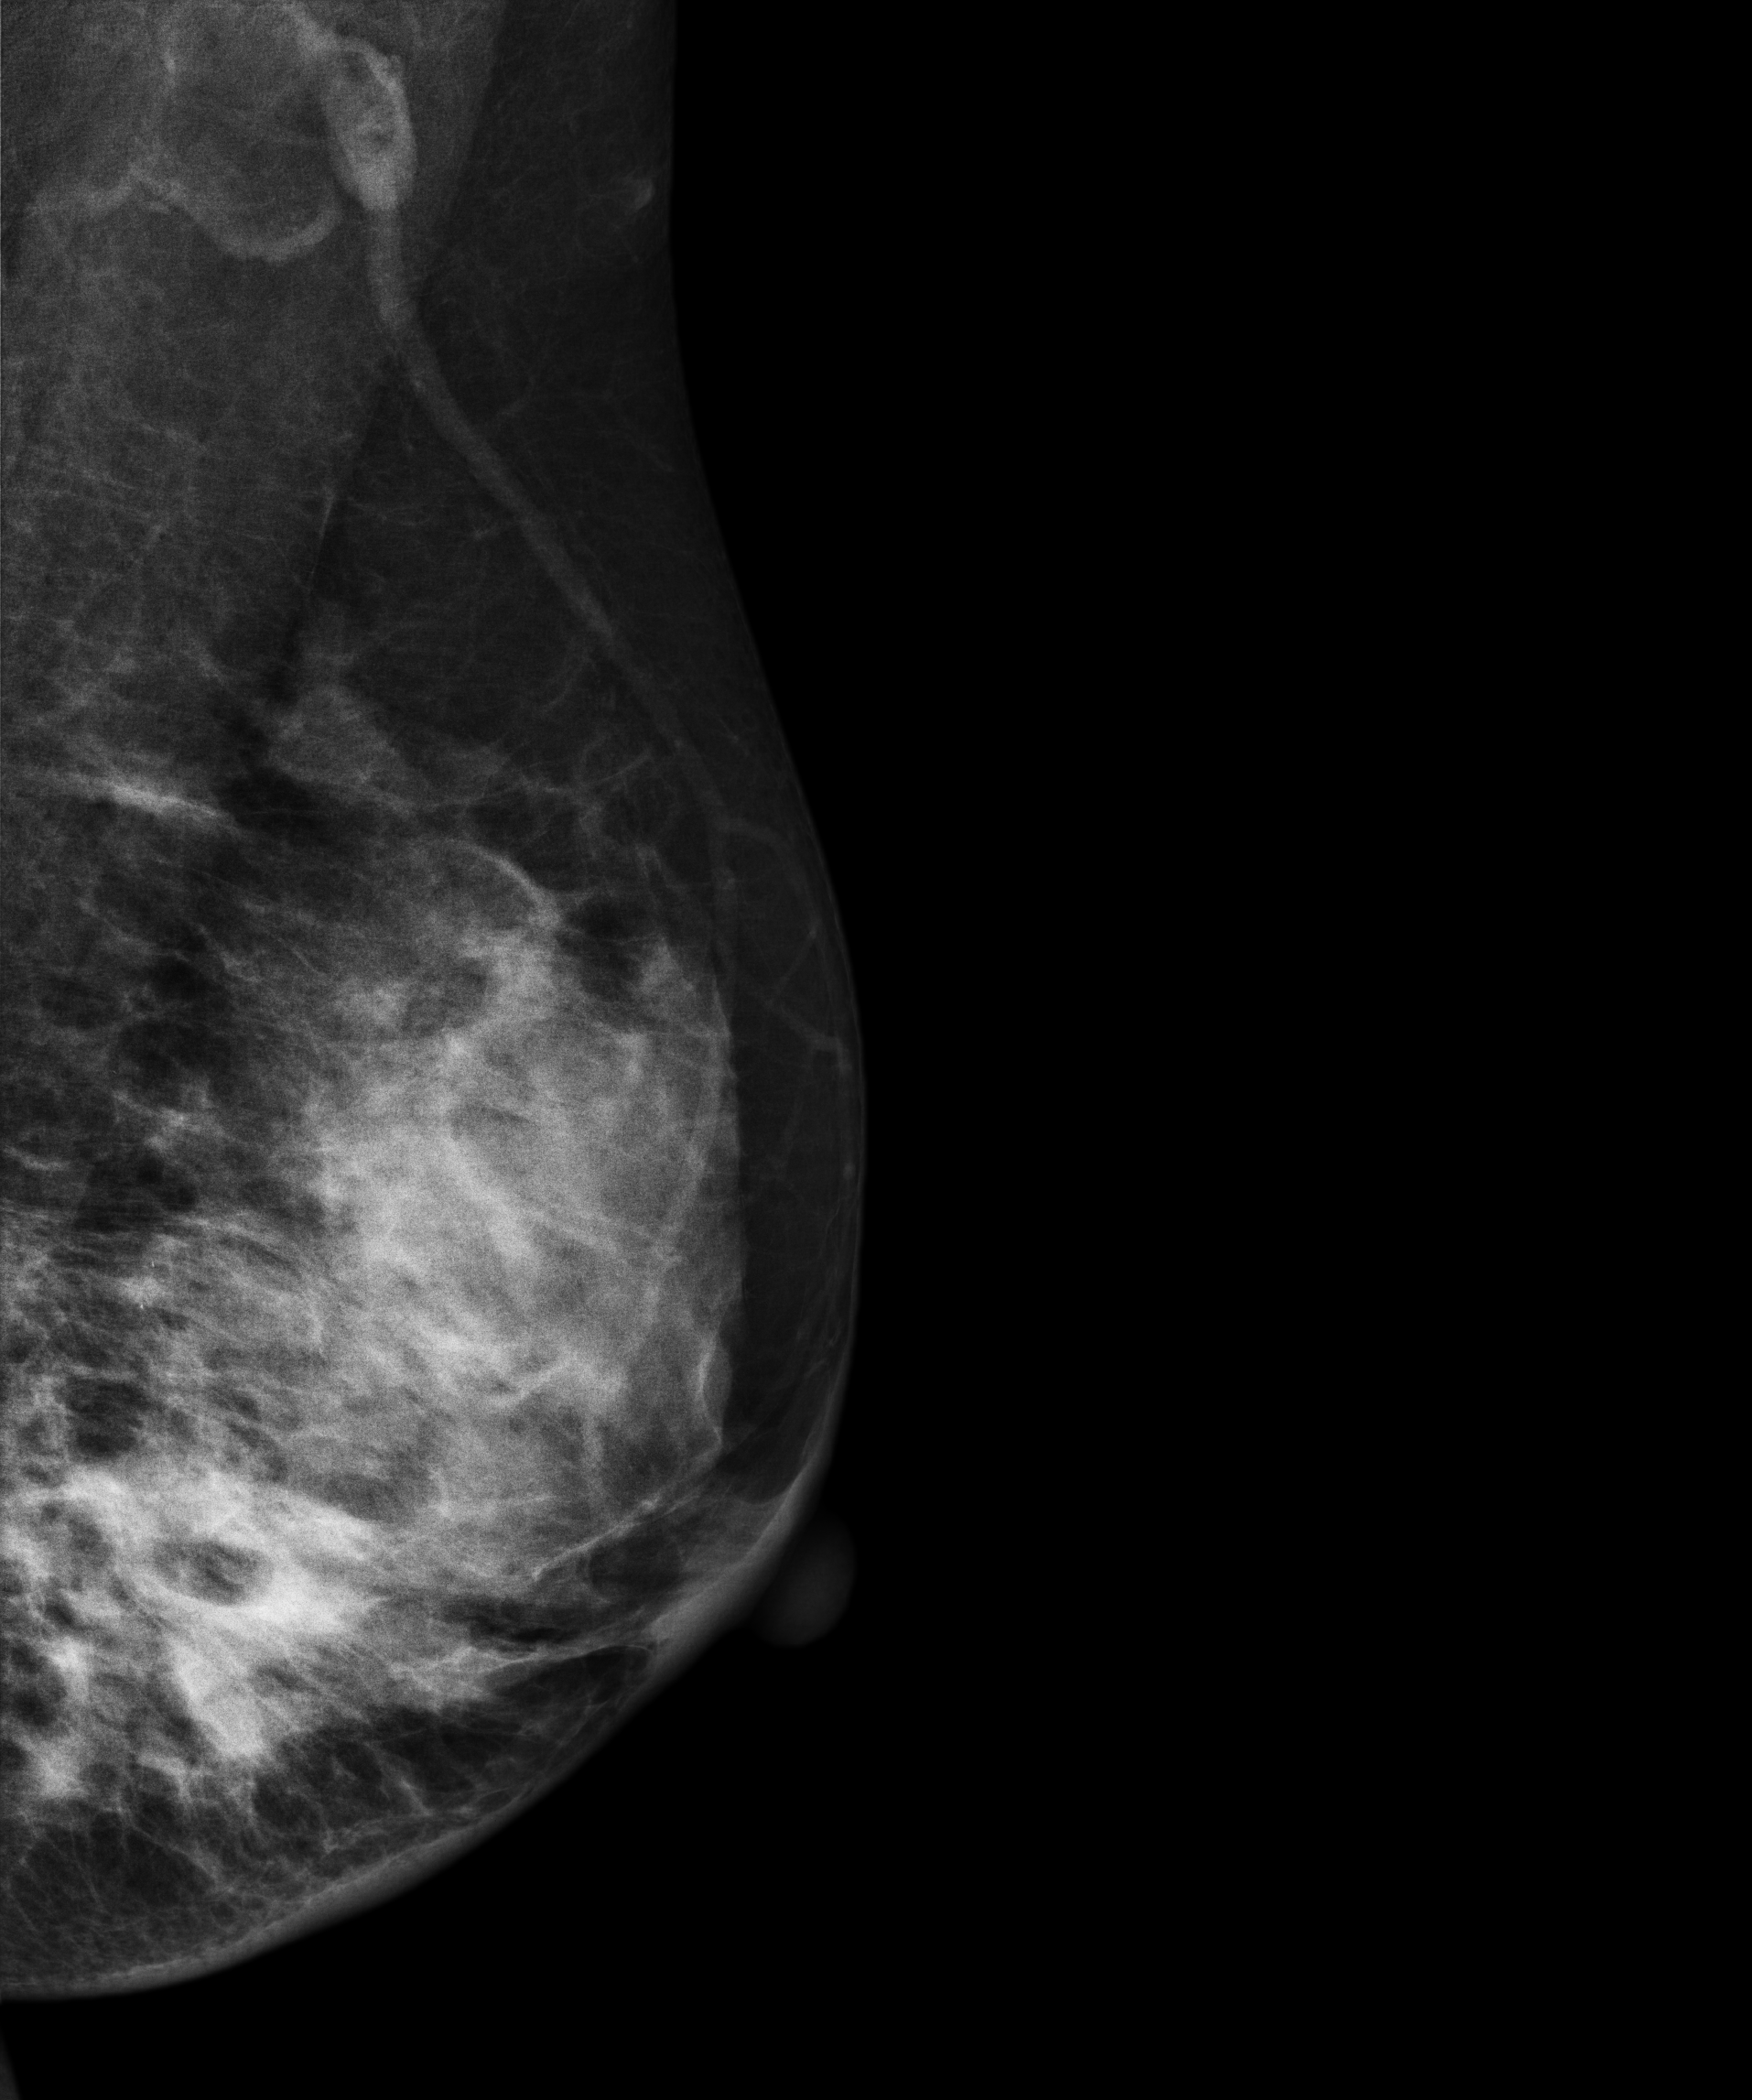
Medio-lateral oblique mammogram of the left breast. Patient age 33.
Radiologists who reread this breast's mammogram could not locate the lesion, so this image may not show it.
This breast has a mass, pathology-confirmed benign.